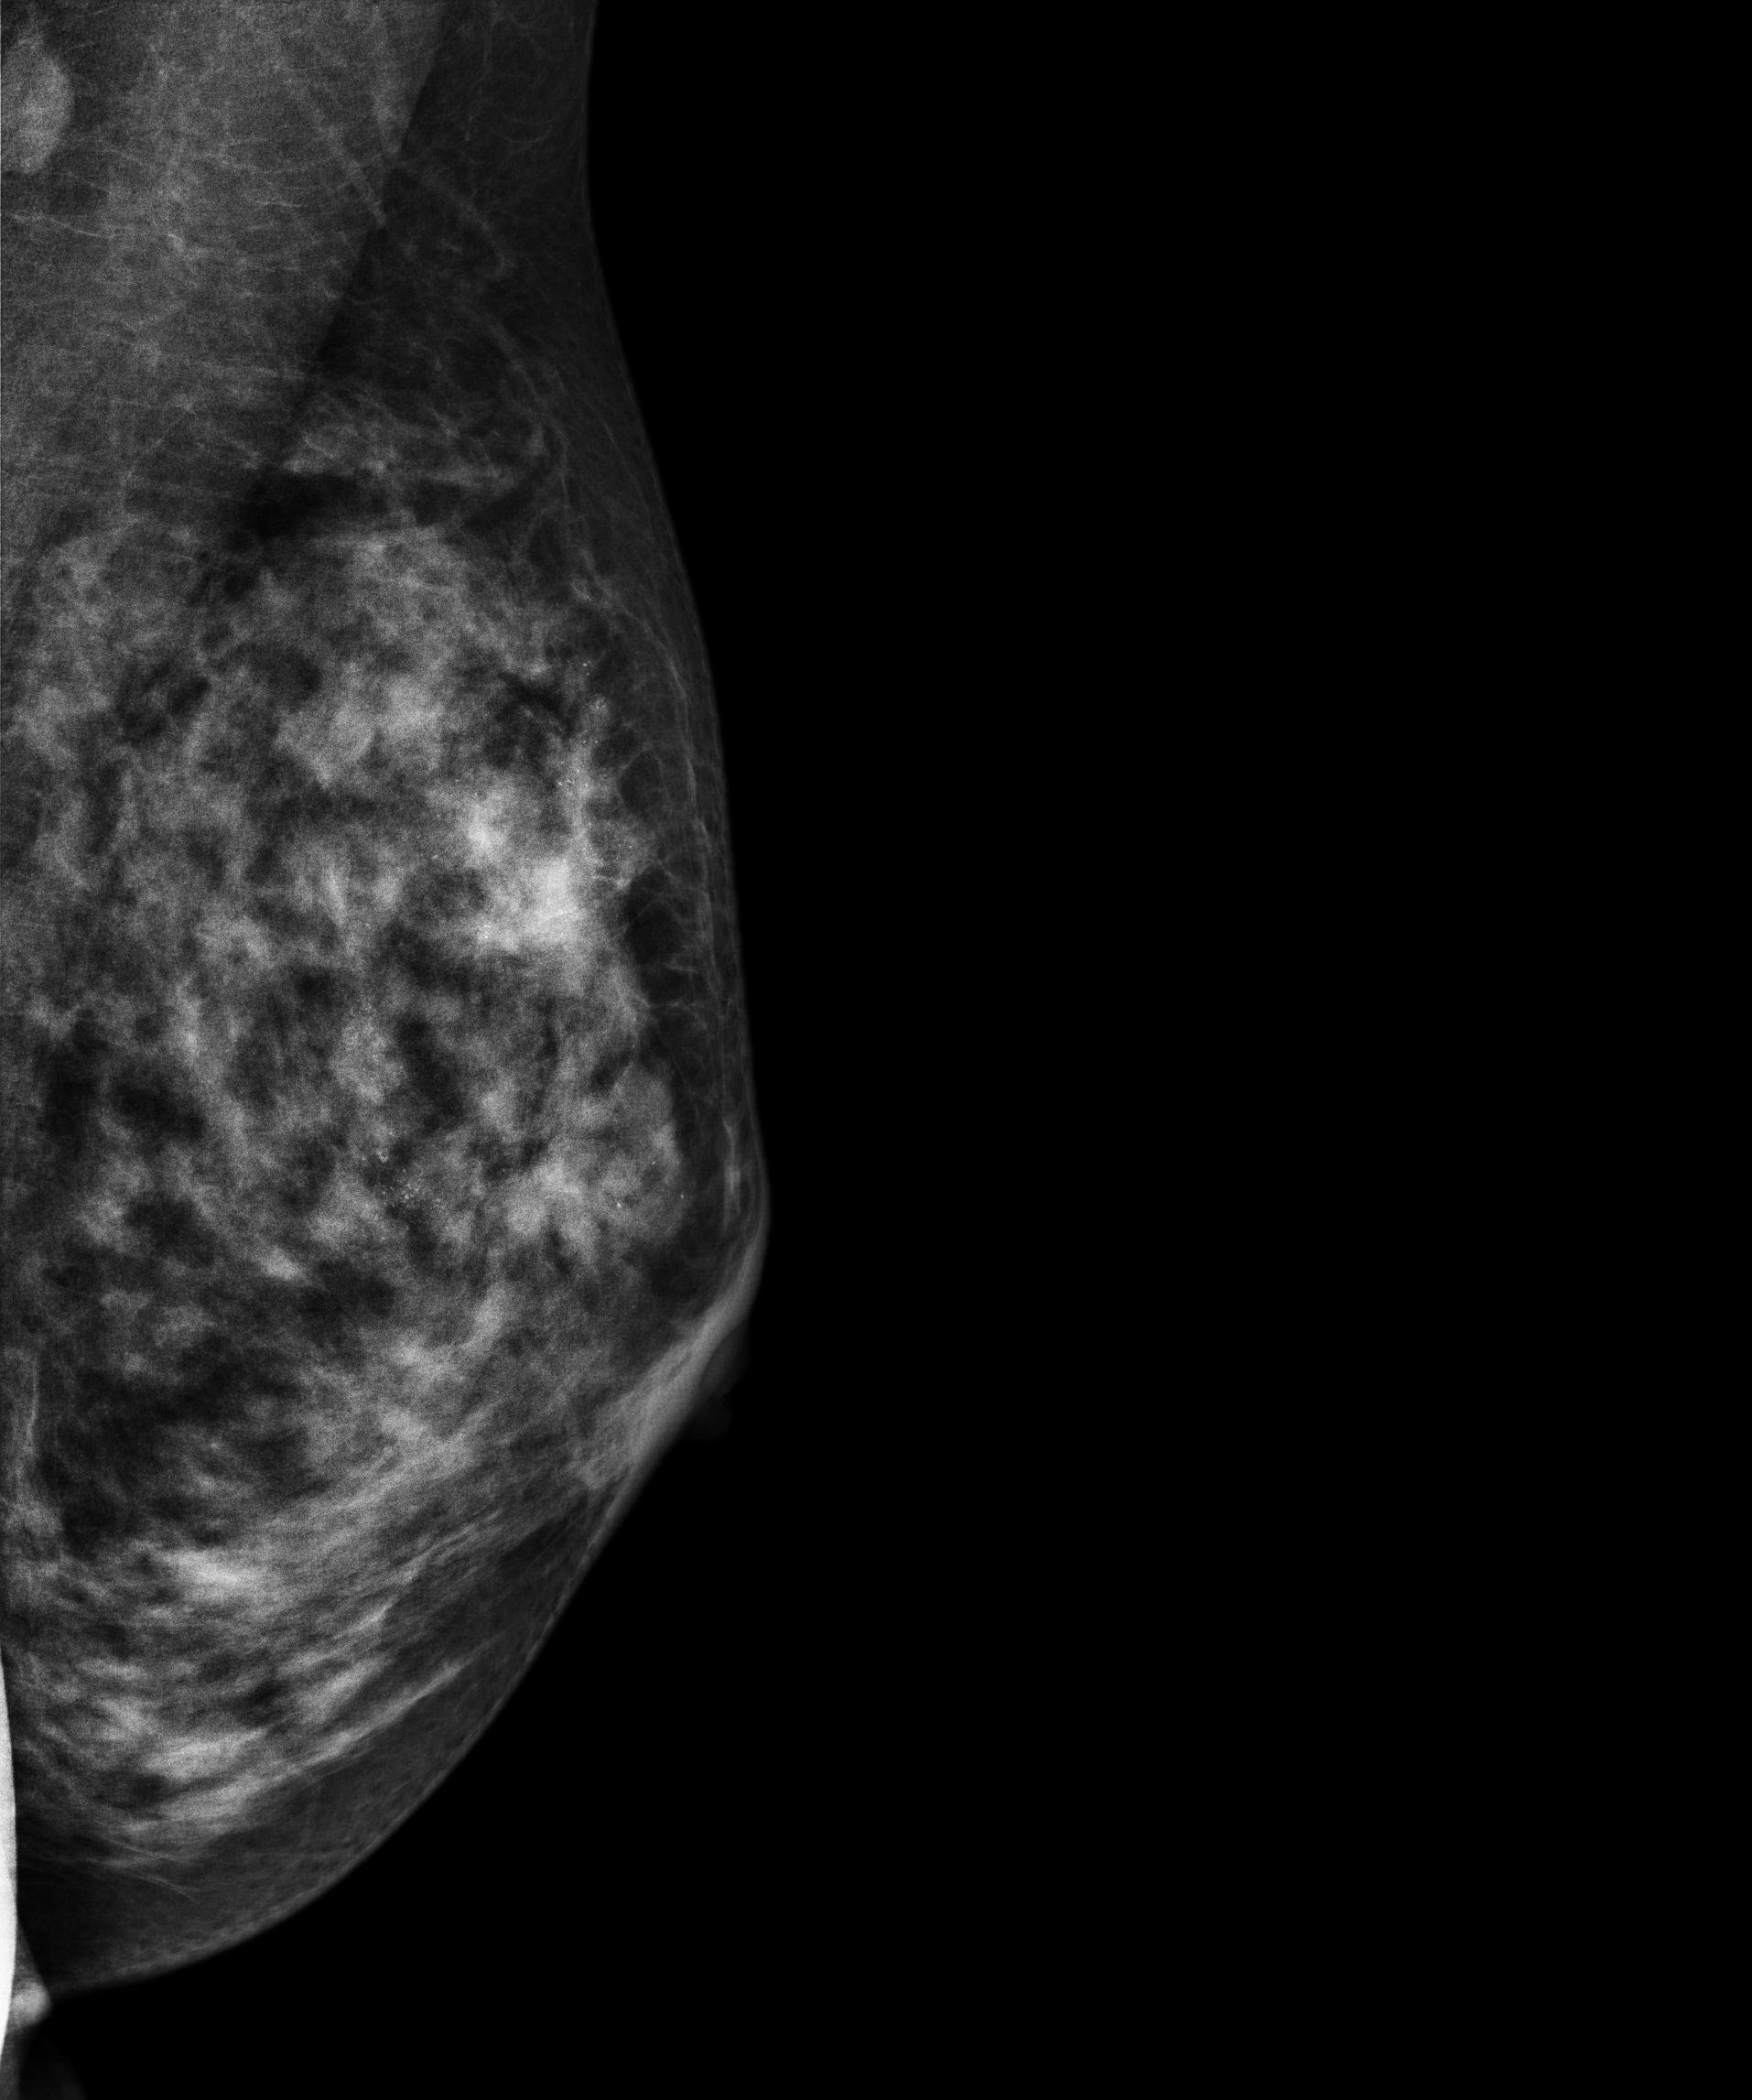
Mammogram — left medio-lateral oblique. 33 y/o patient.
This breast has a mass and calcifications, pathology-confirmed malignant.